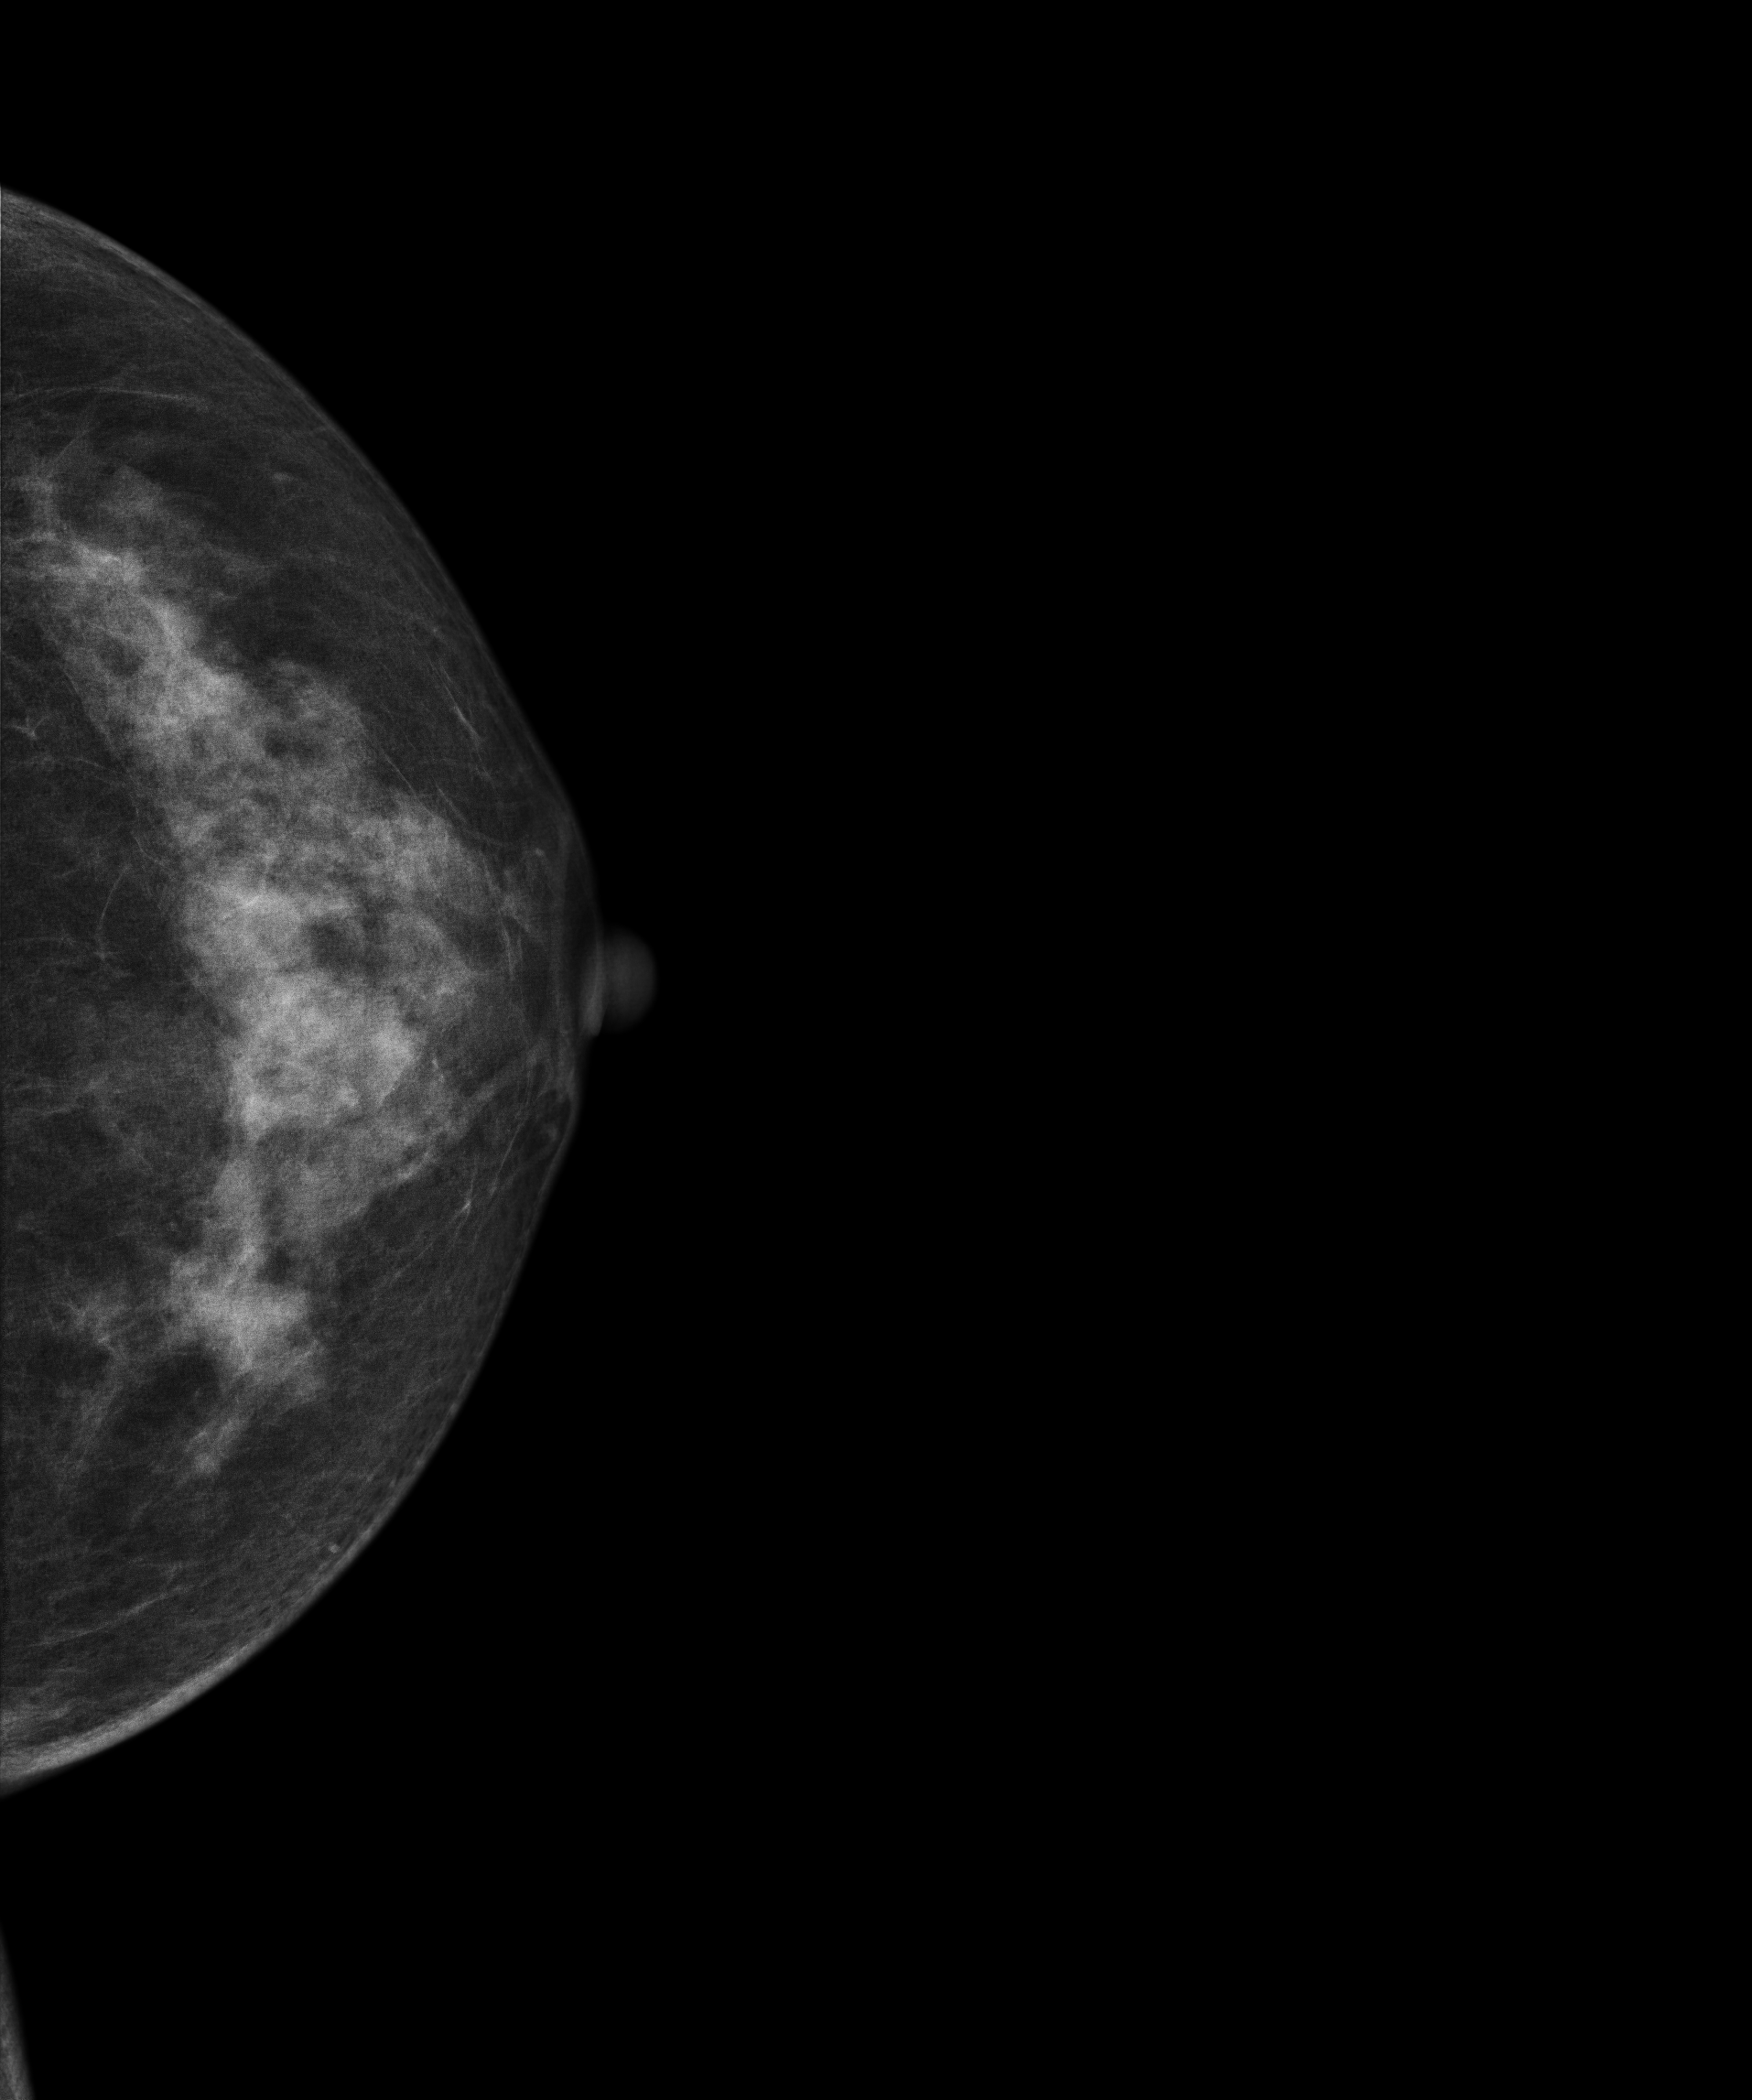
Mammogram — left CC. Patient age 59.
This breast has a mass, pathology-confirmed malignant. Molecular subtype: luminal B.